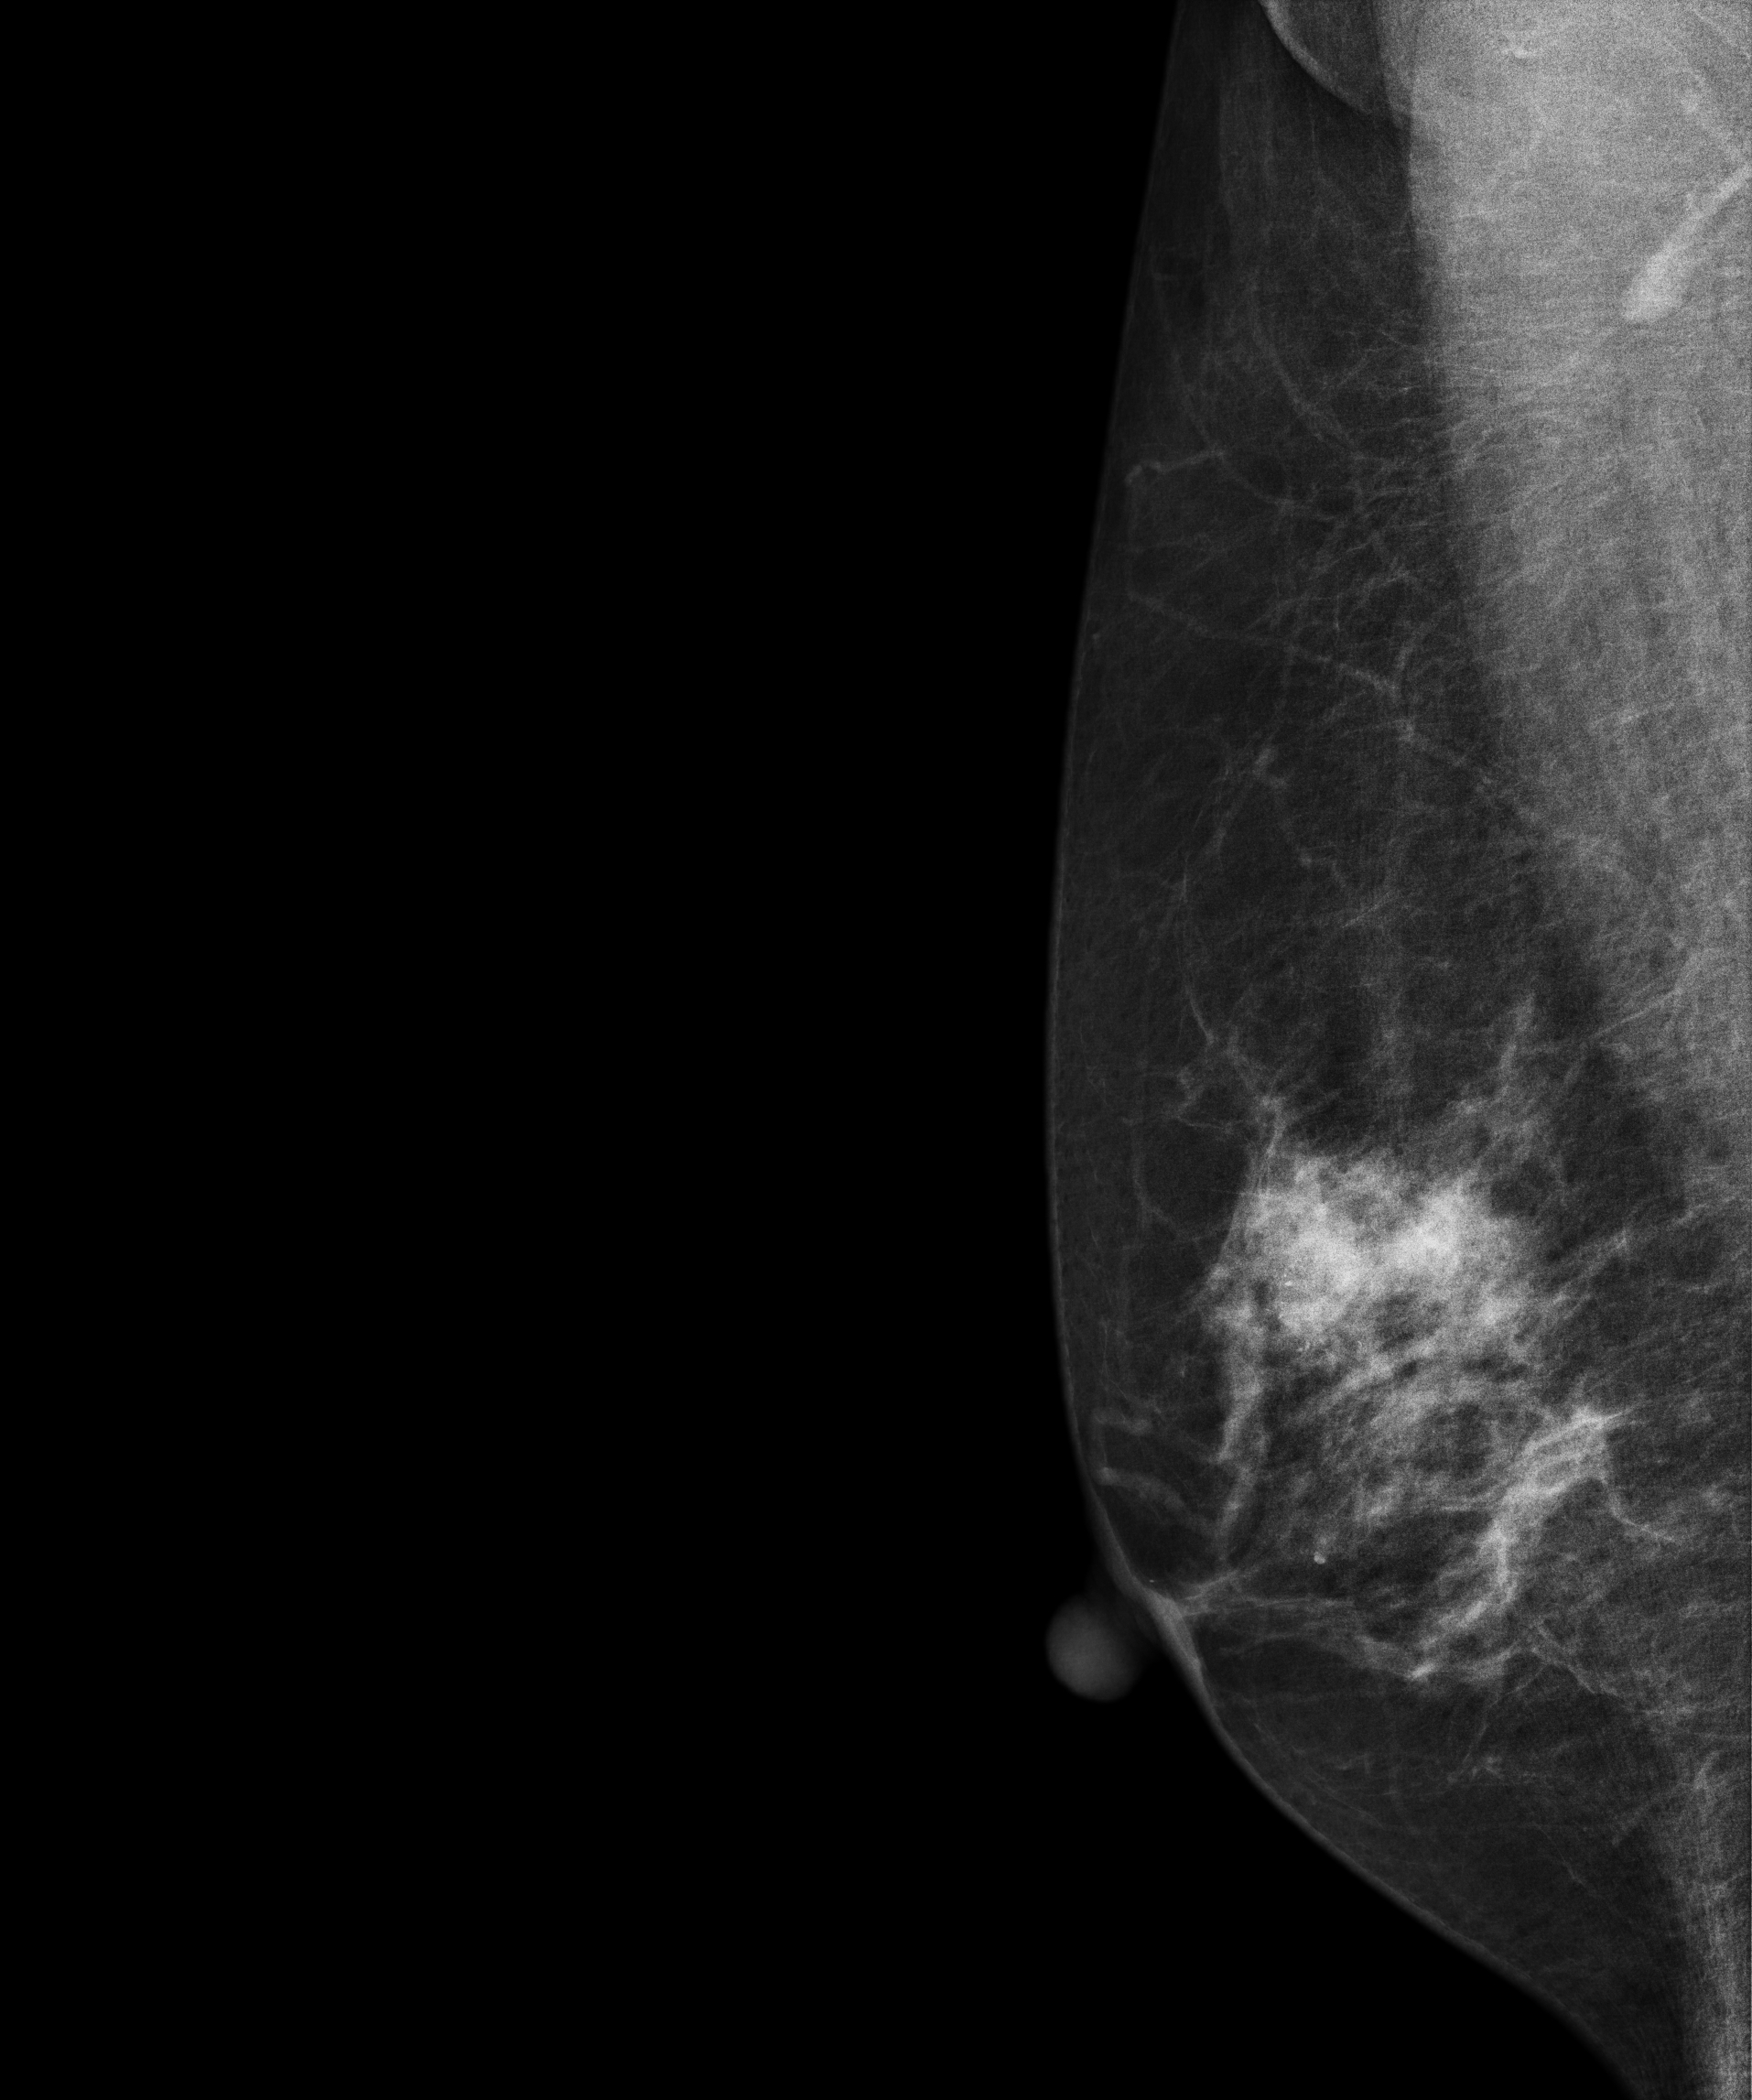
Digital mammography. Right breast, MLO projection. 62 y/o patient.
This breast has a mass and calcifications, pathology-confirmed malignant. Molecular subtype: luminal A.